Mammogram — right CC. 39 y/o patient.
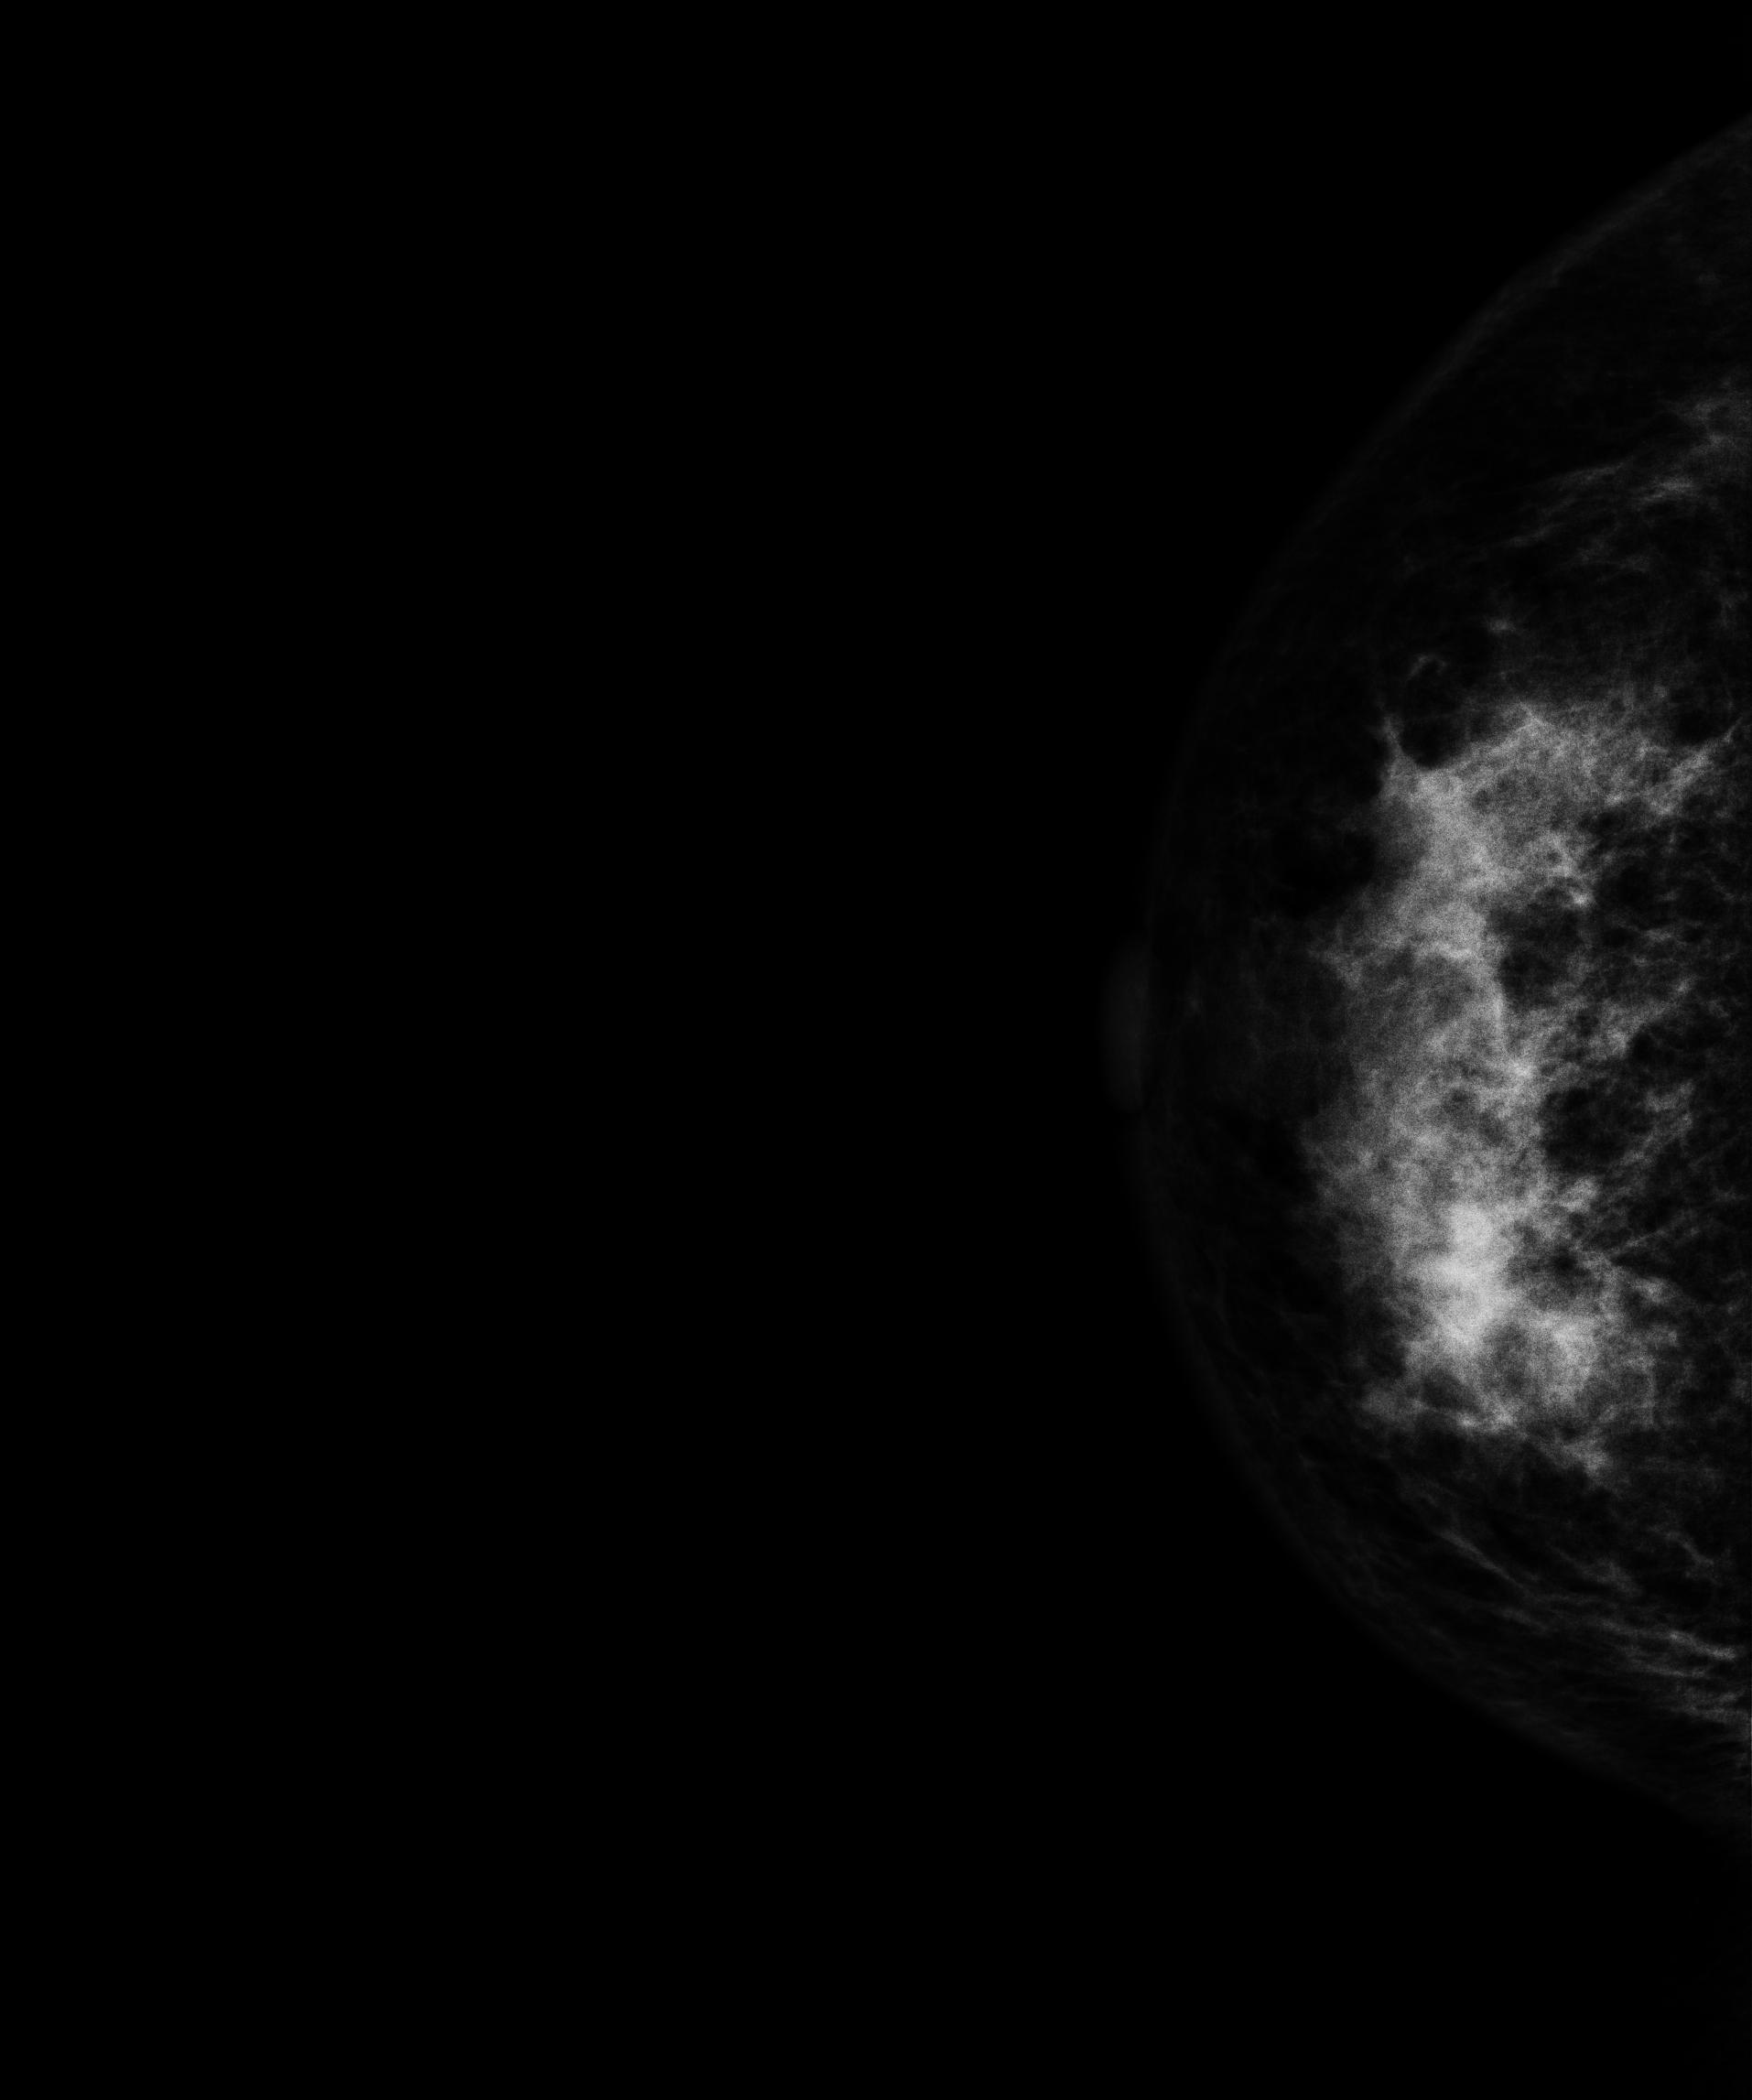
This breast has a mass, histologically confirmed malignant.